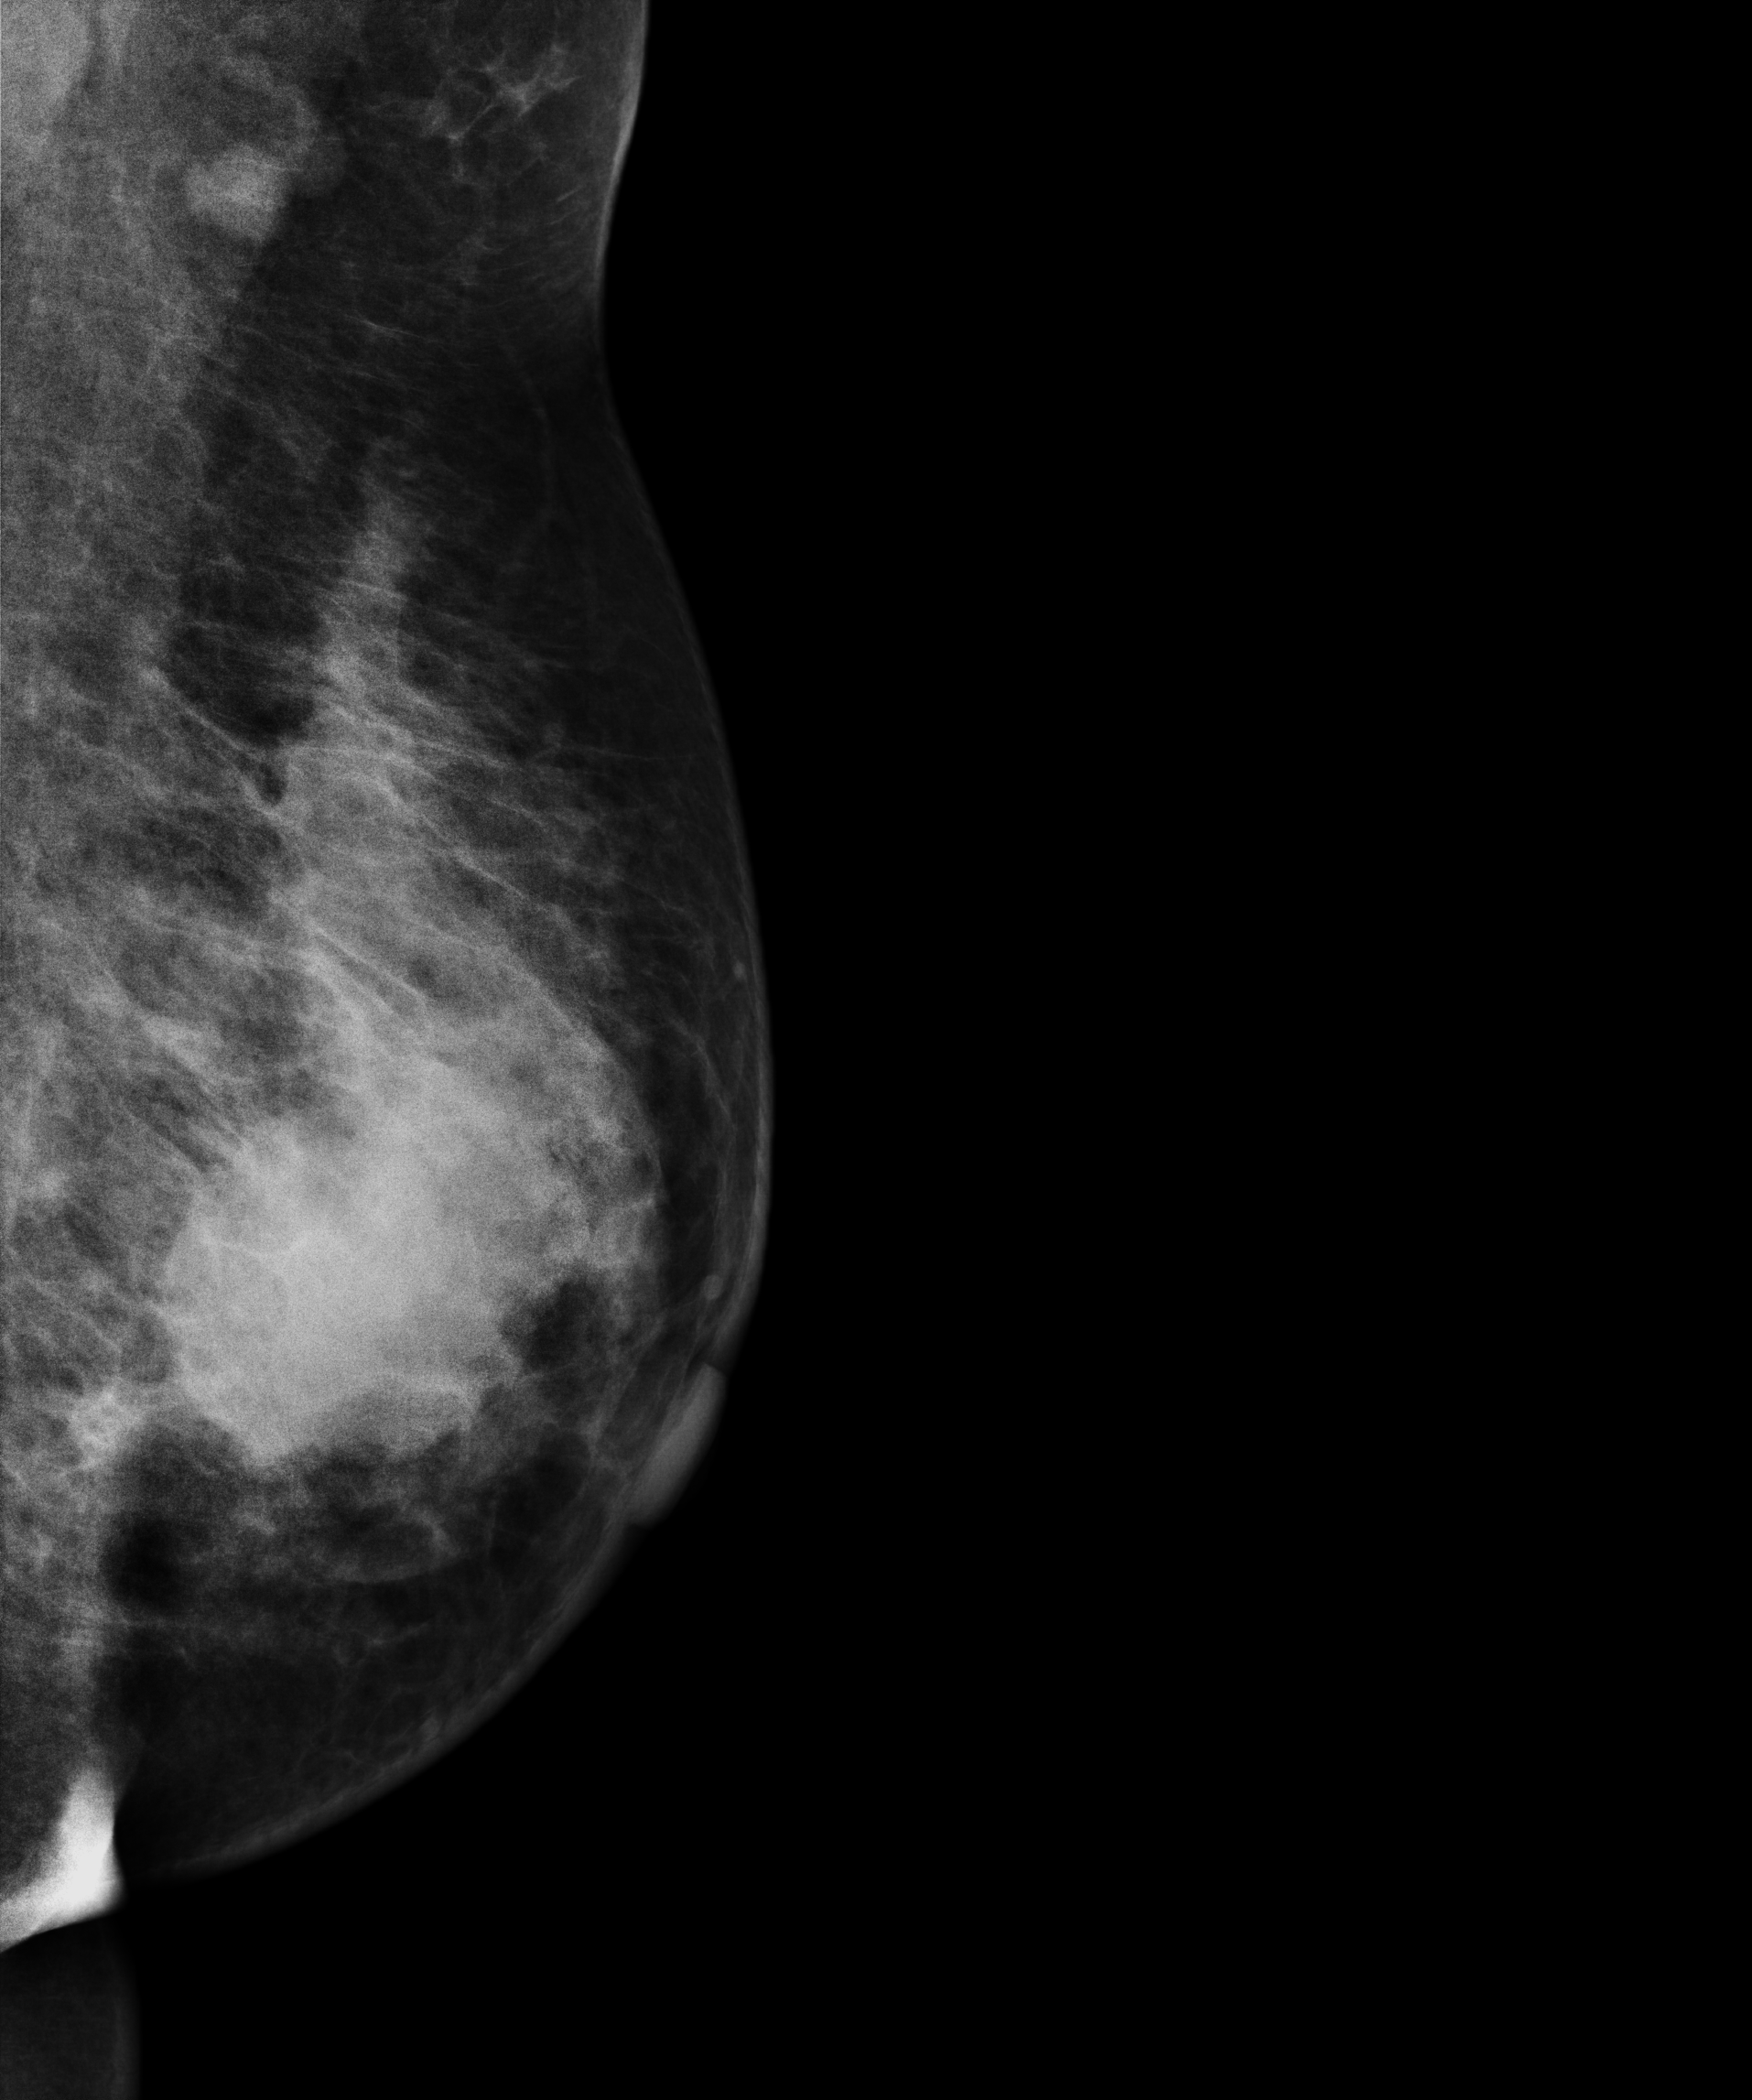
Mammogram — left MLO. 39 y/o patient.
This breast has a mass, biopsy-confirmed malignant.